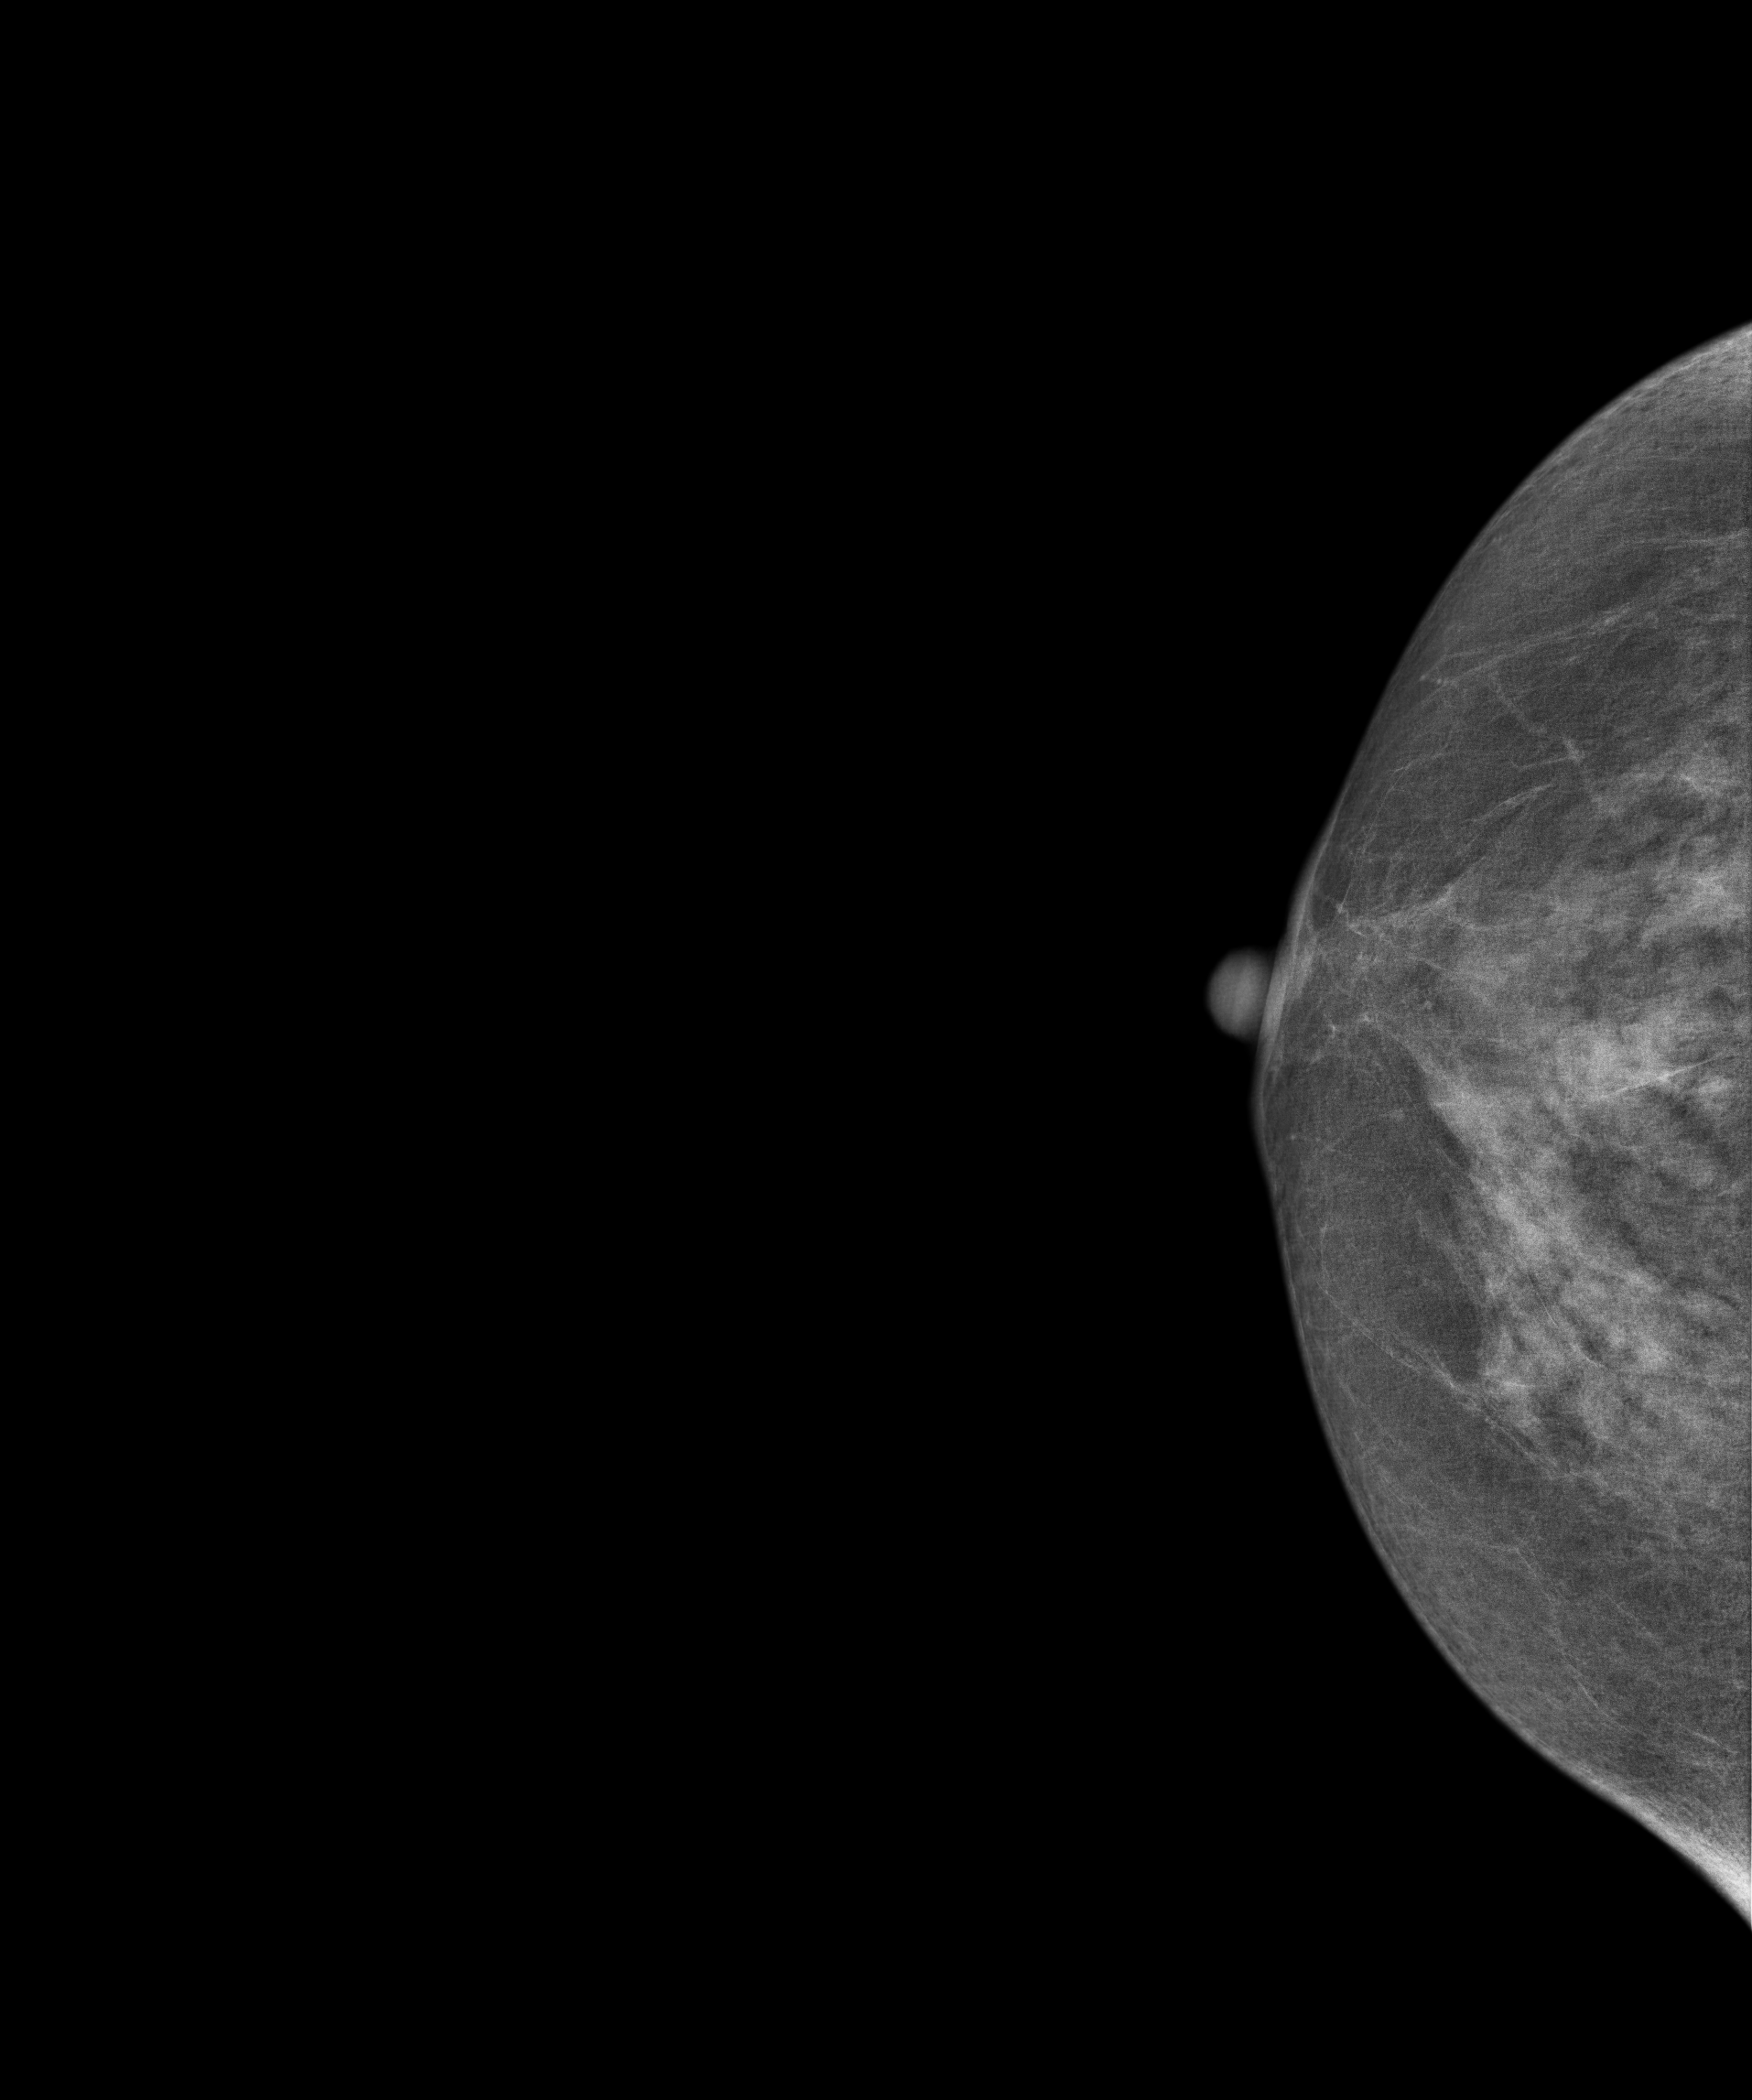
Mammogram — right CC. 65-year-old patient.
Contralateral breast — no documented abnormality on this side.